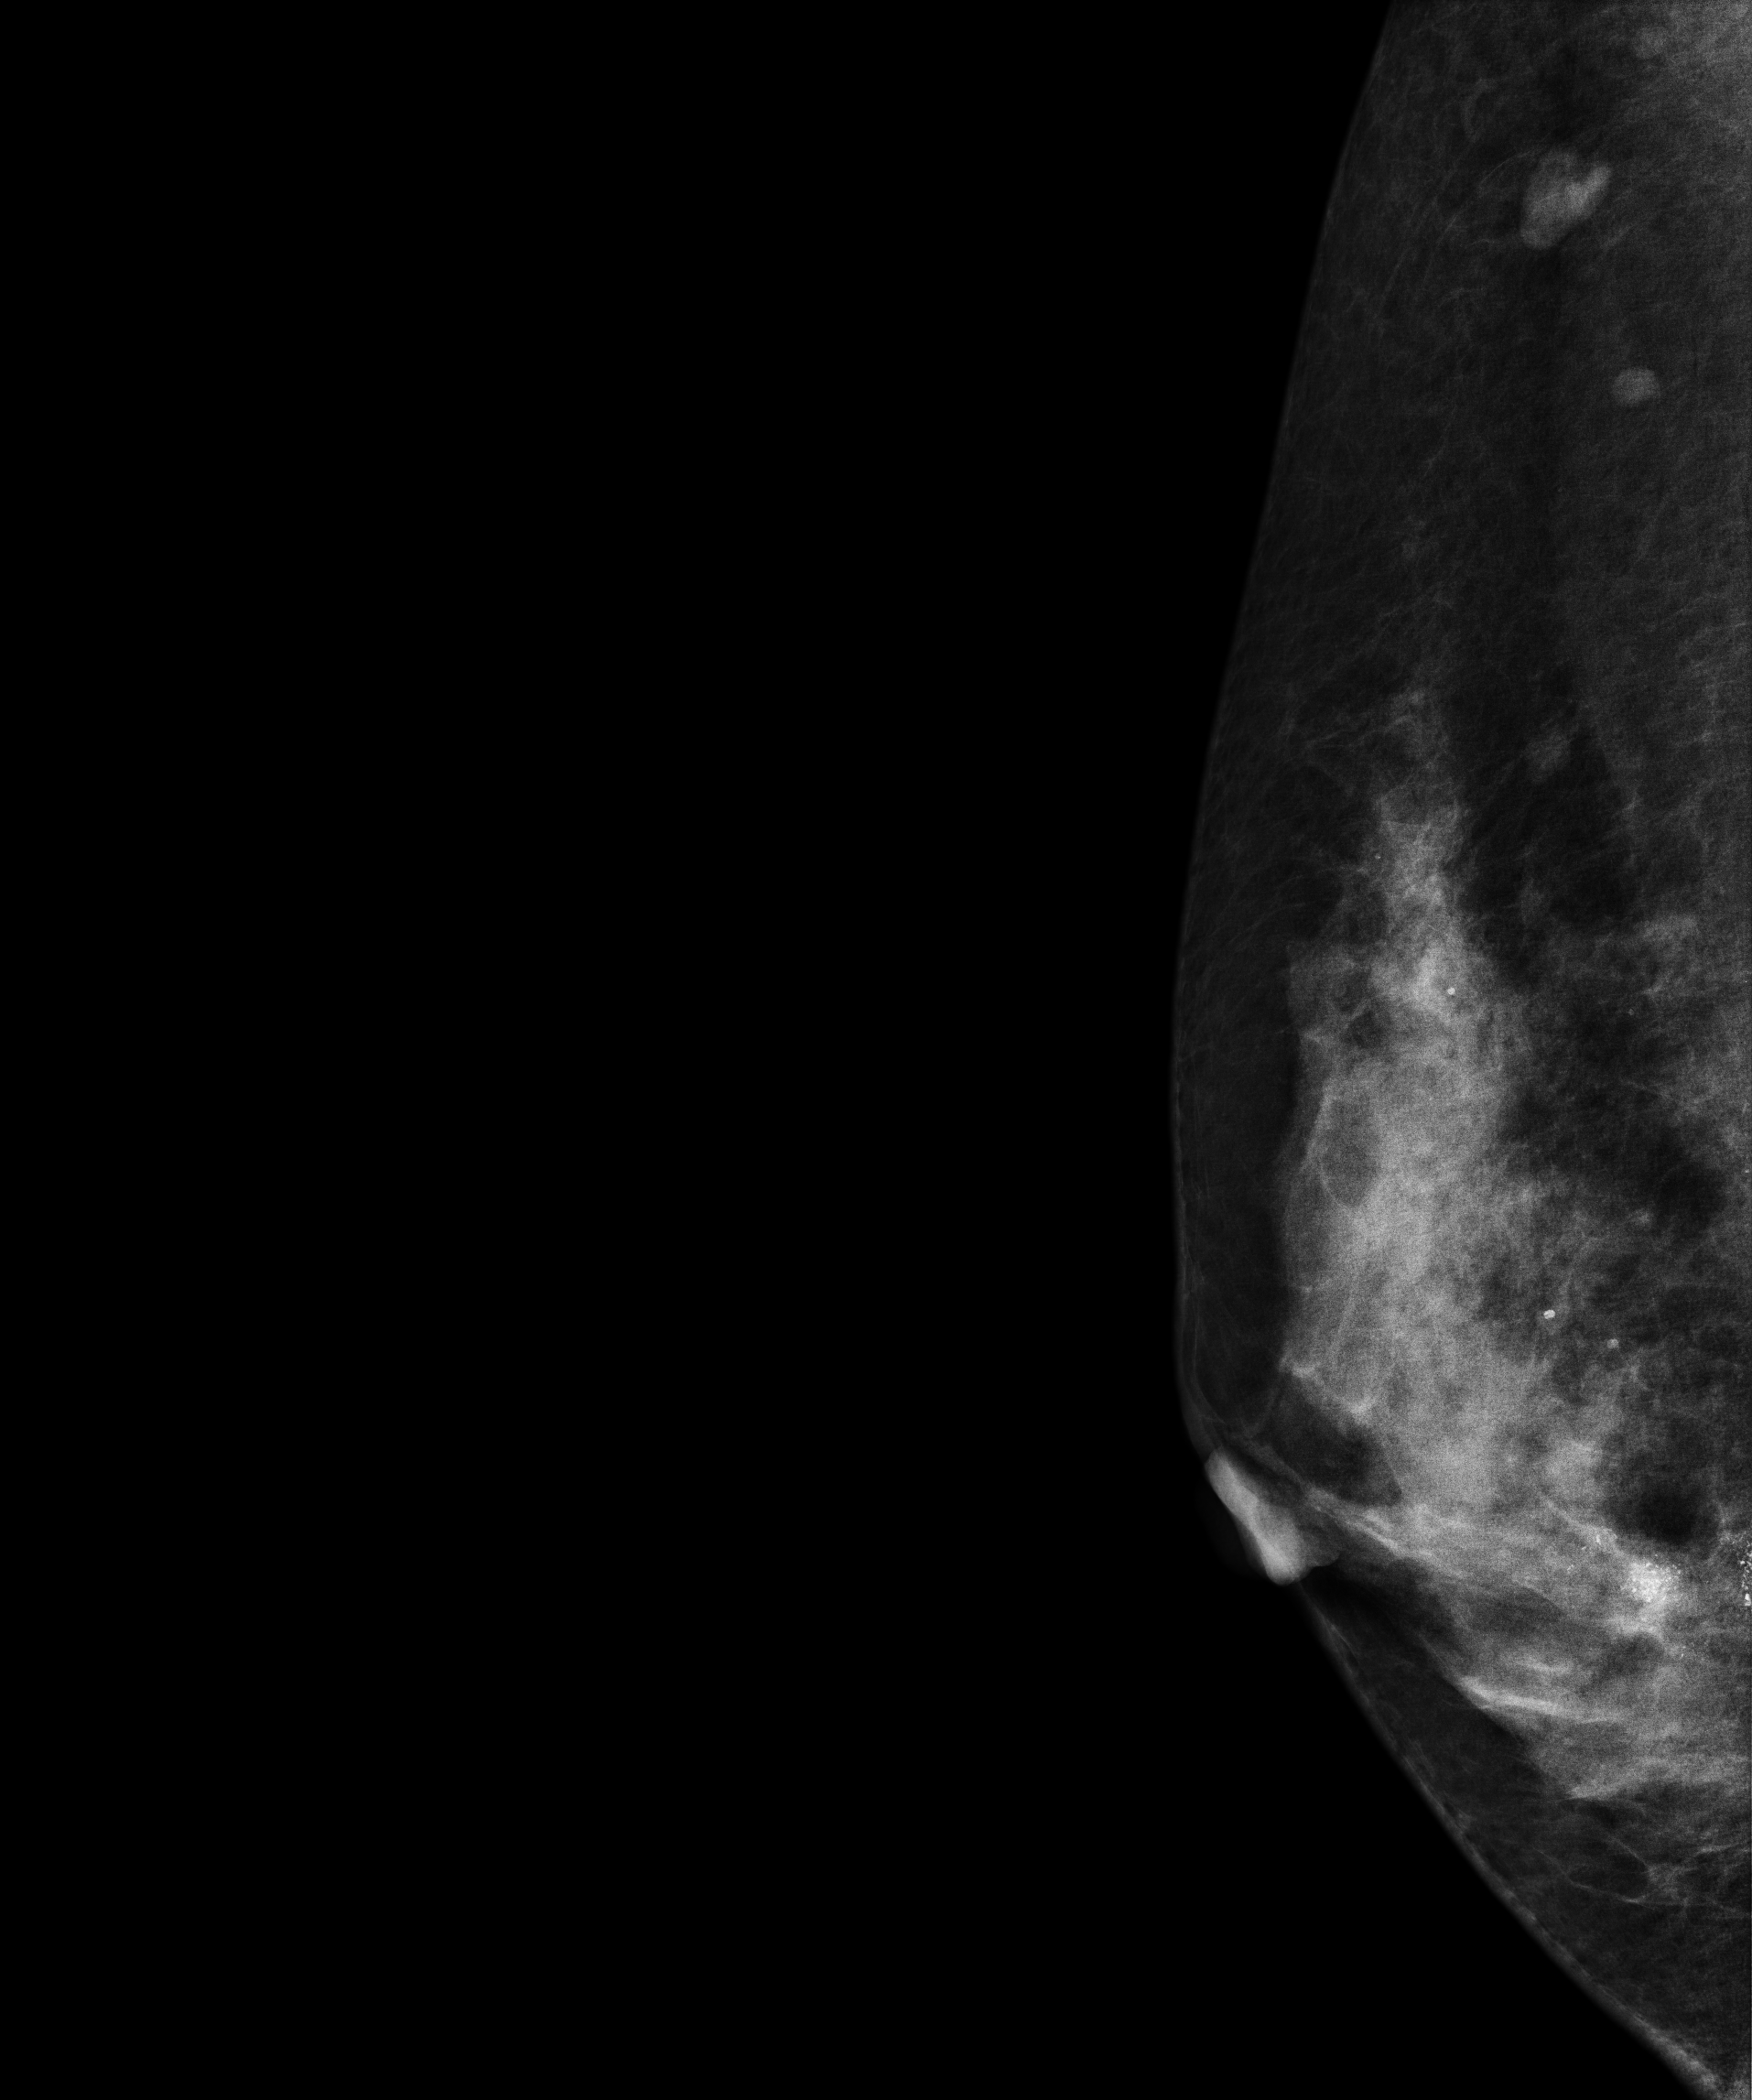
MLO mammogram of the right breast. 33-year-old patient.
This breast has calcifications, biopsy-proven malignant.